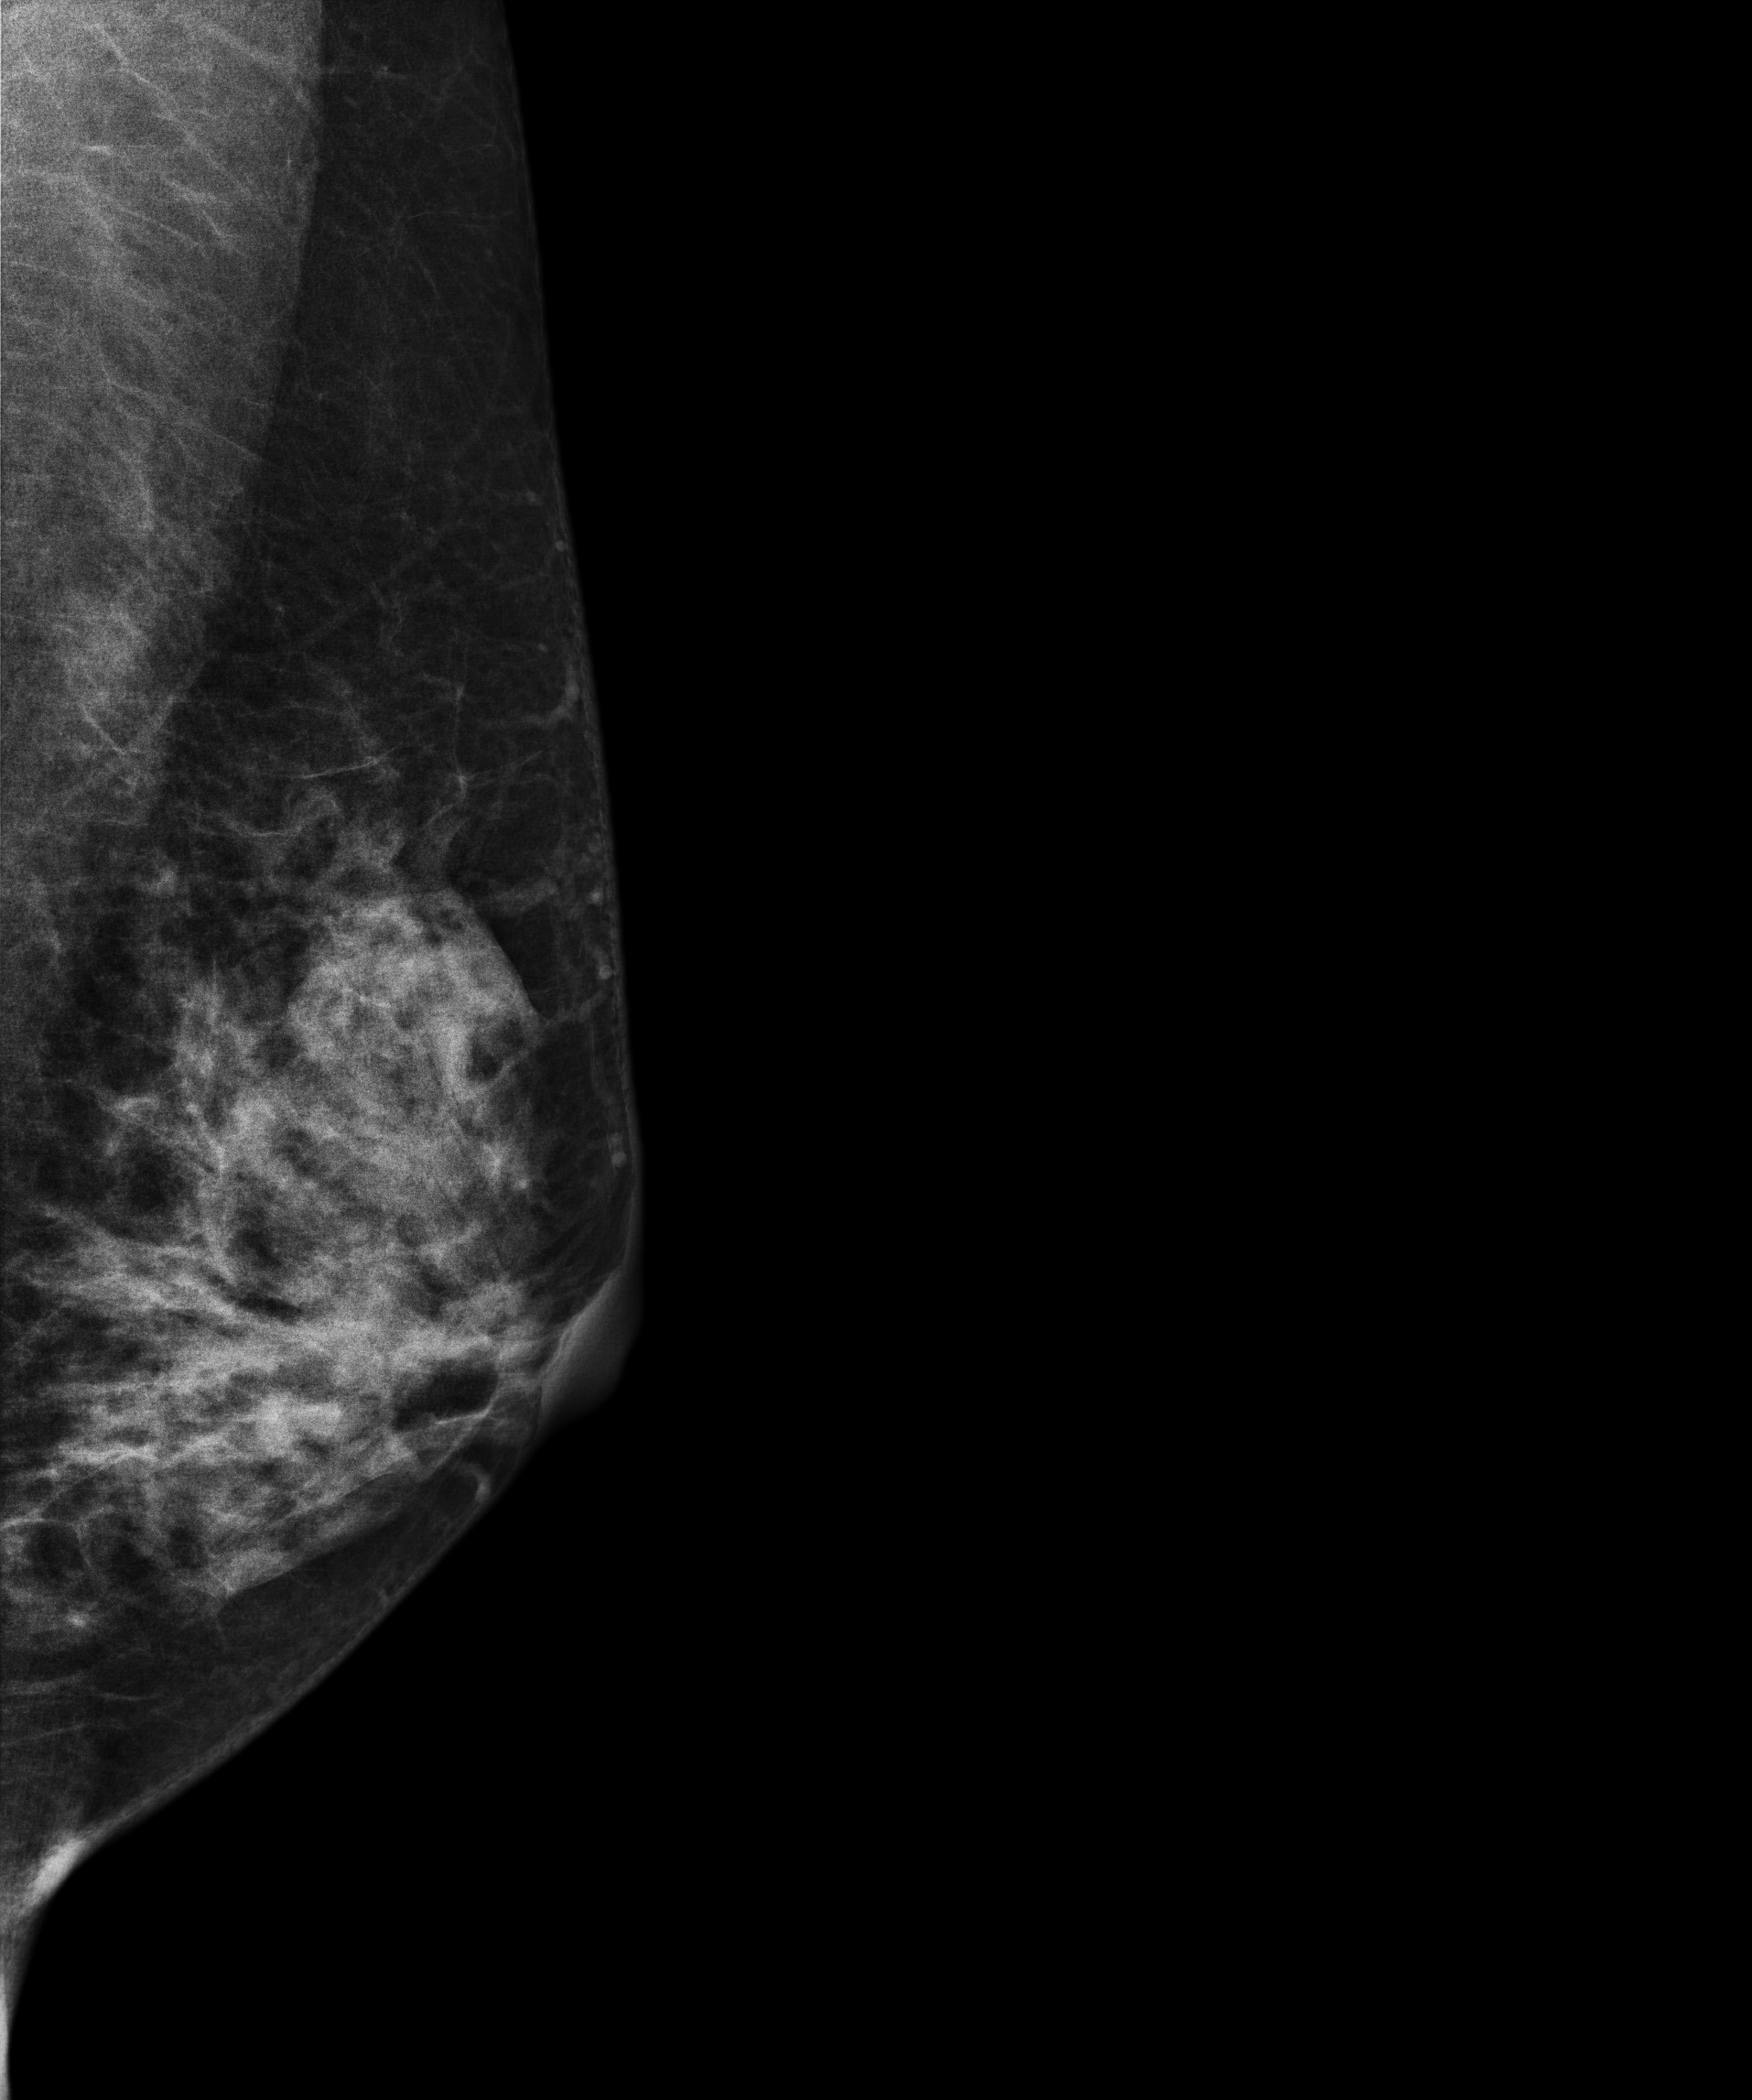
Digital mammography. Left breast, medio-lateral oblique projection. 56-year-old patient.
Contralateral breast — no documented abnormality on this side.